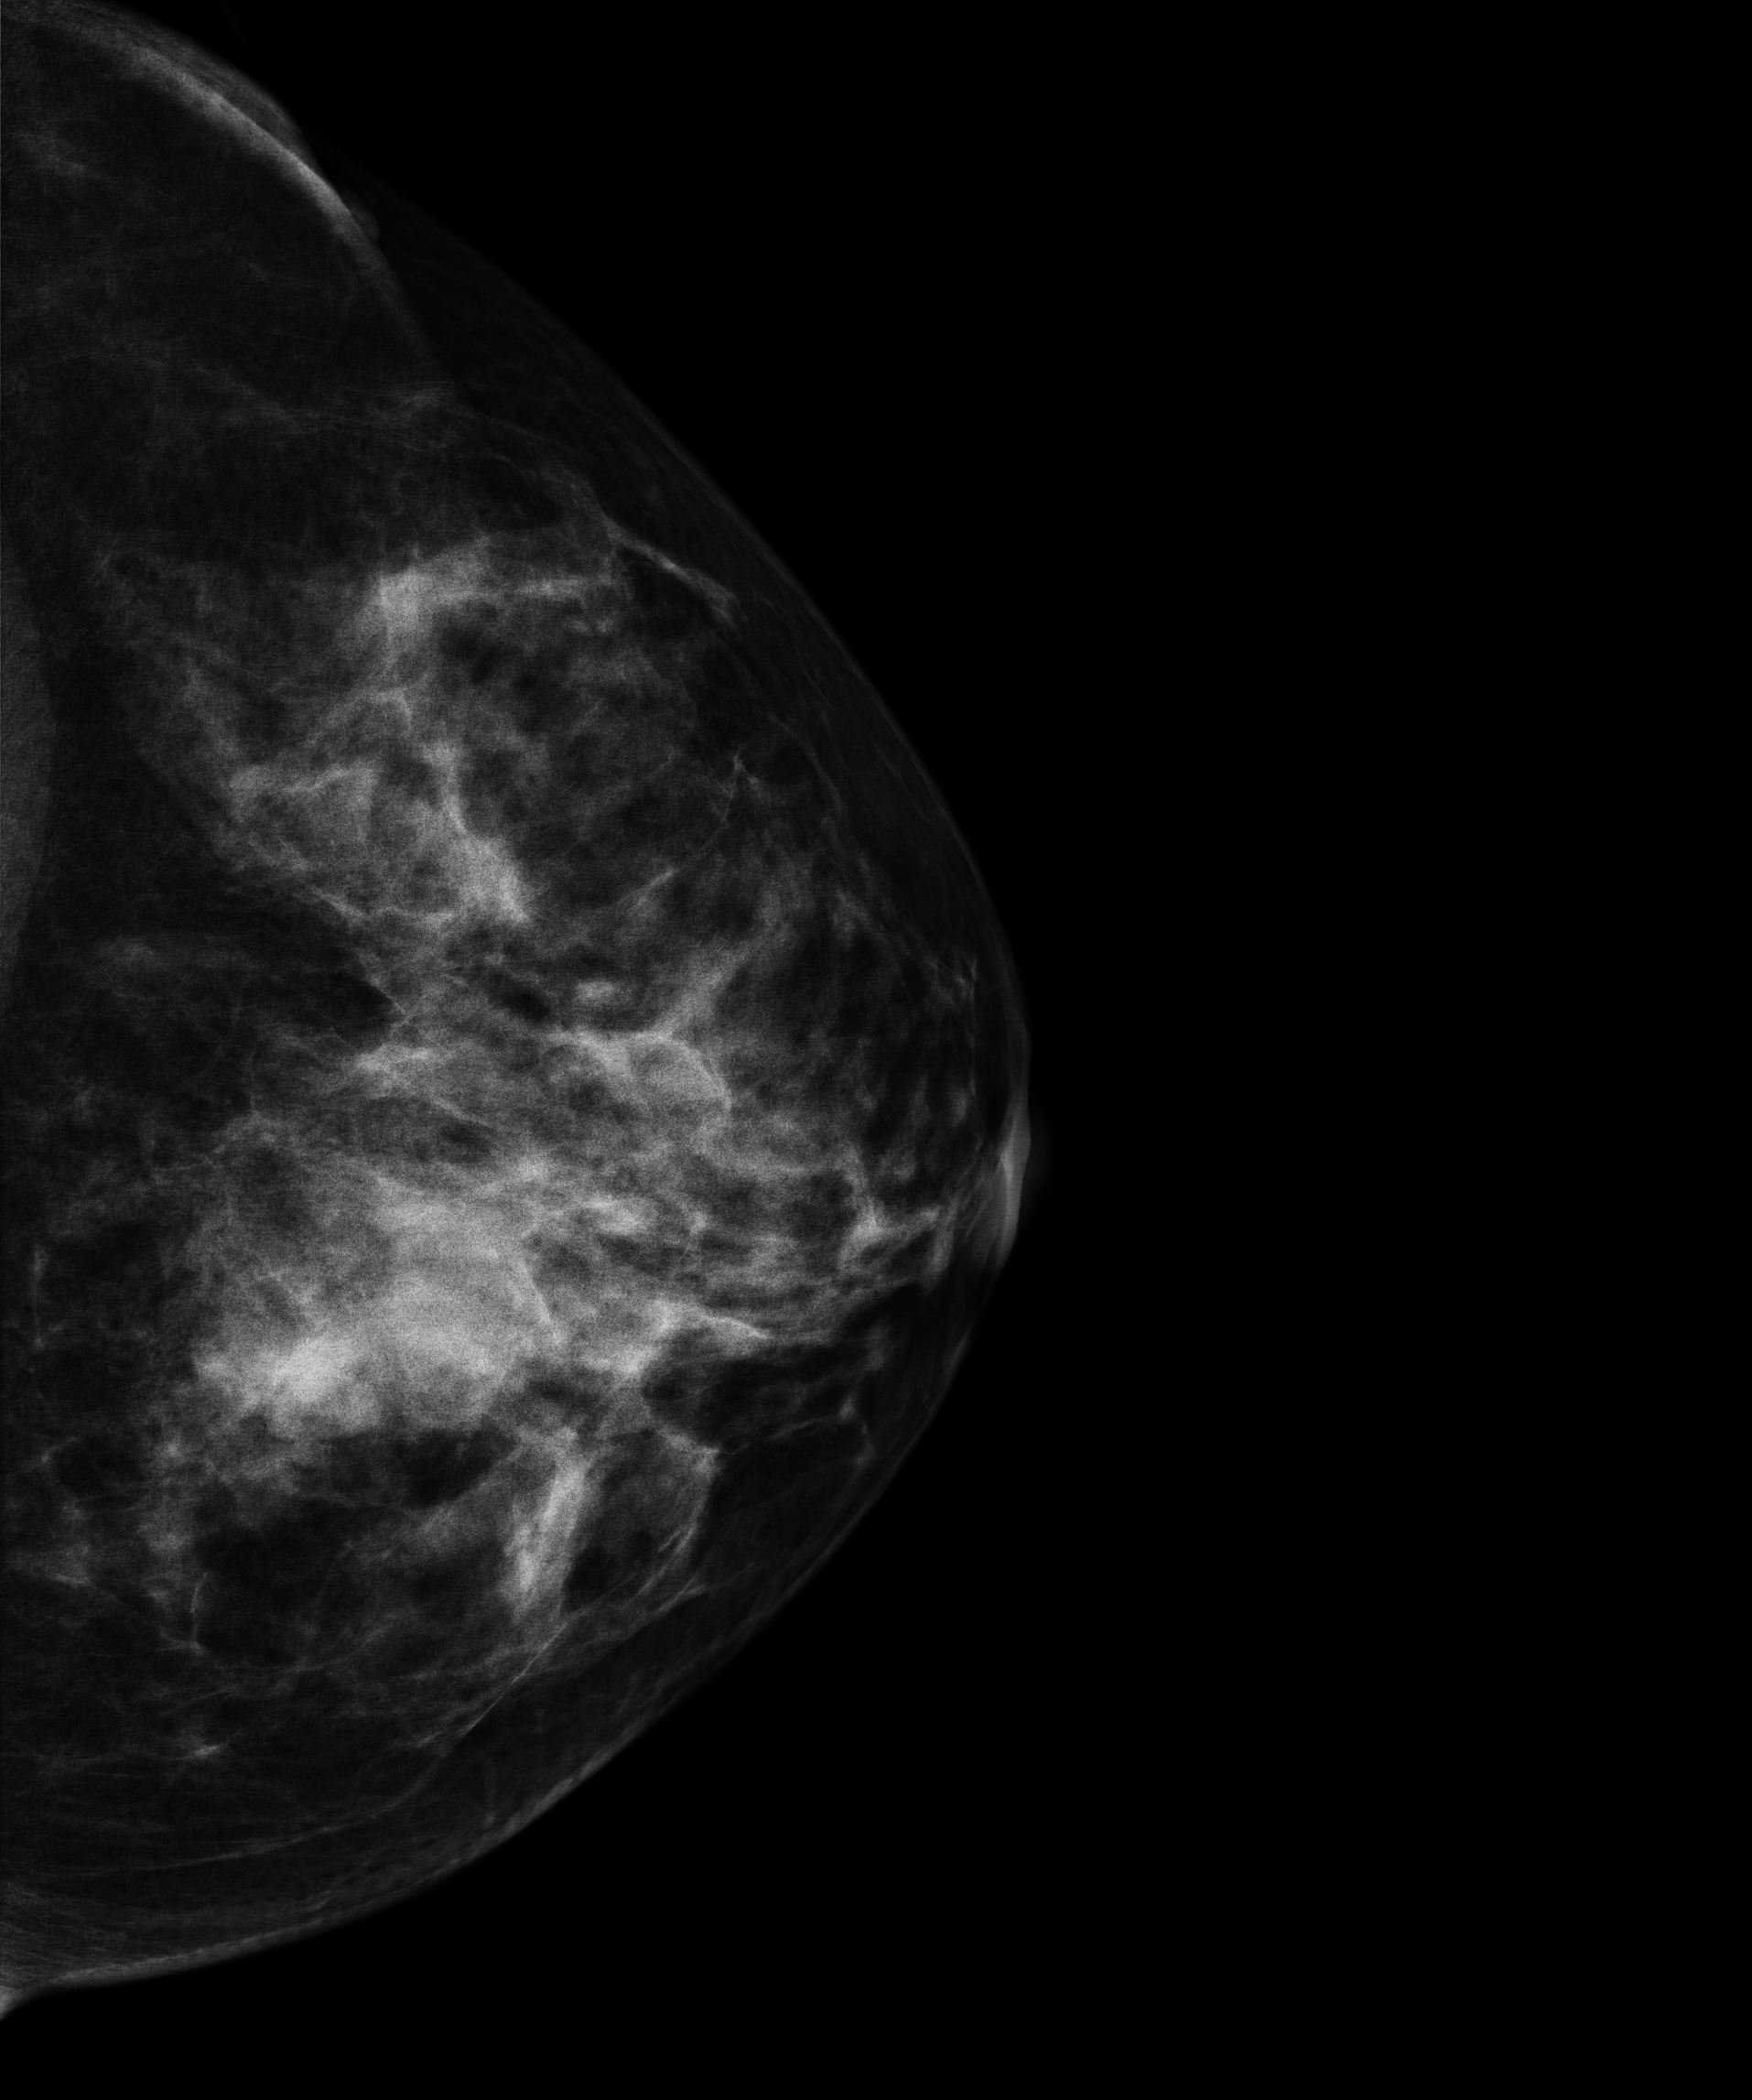
Digital mammography. Left breast, CC projection. 39 y/o patient.
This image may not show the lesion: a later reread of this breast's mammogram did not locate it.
This breast has a mass, histologically confirmed malignant.